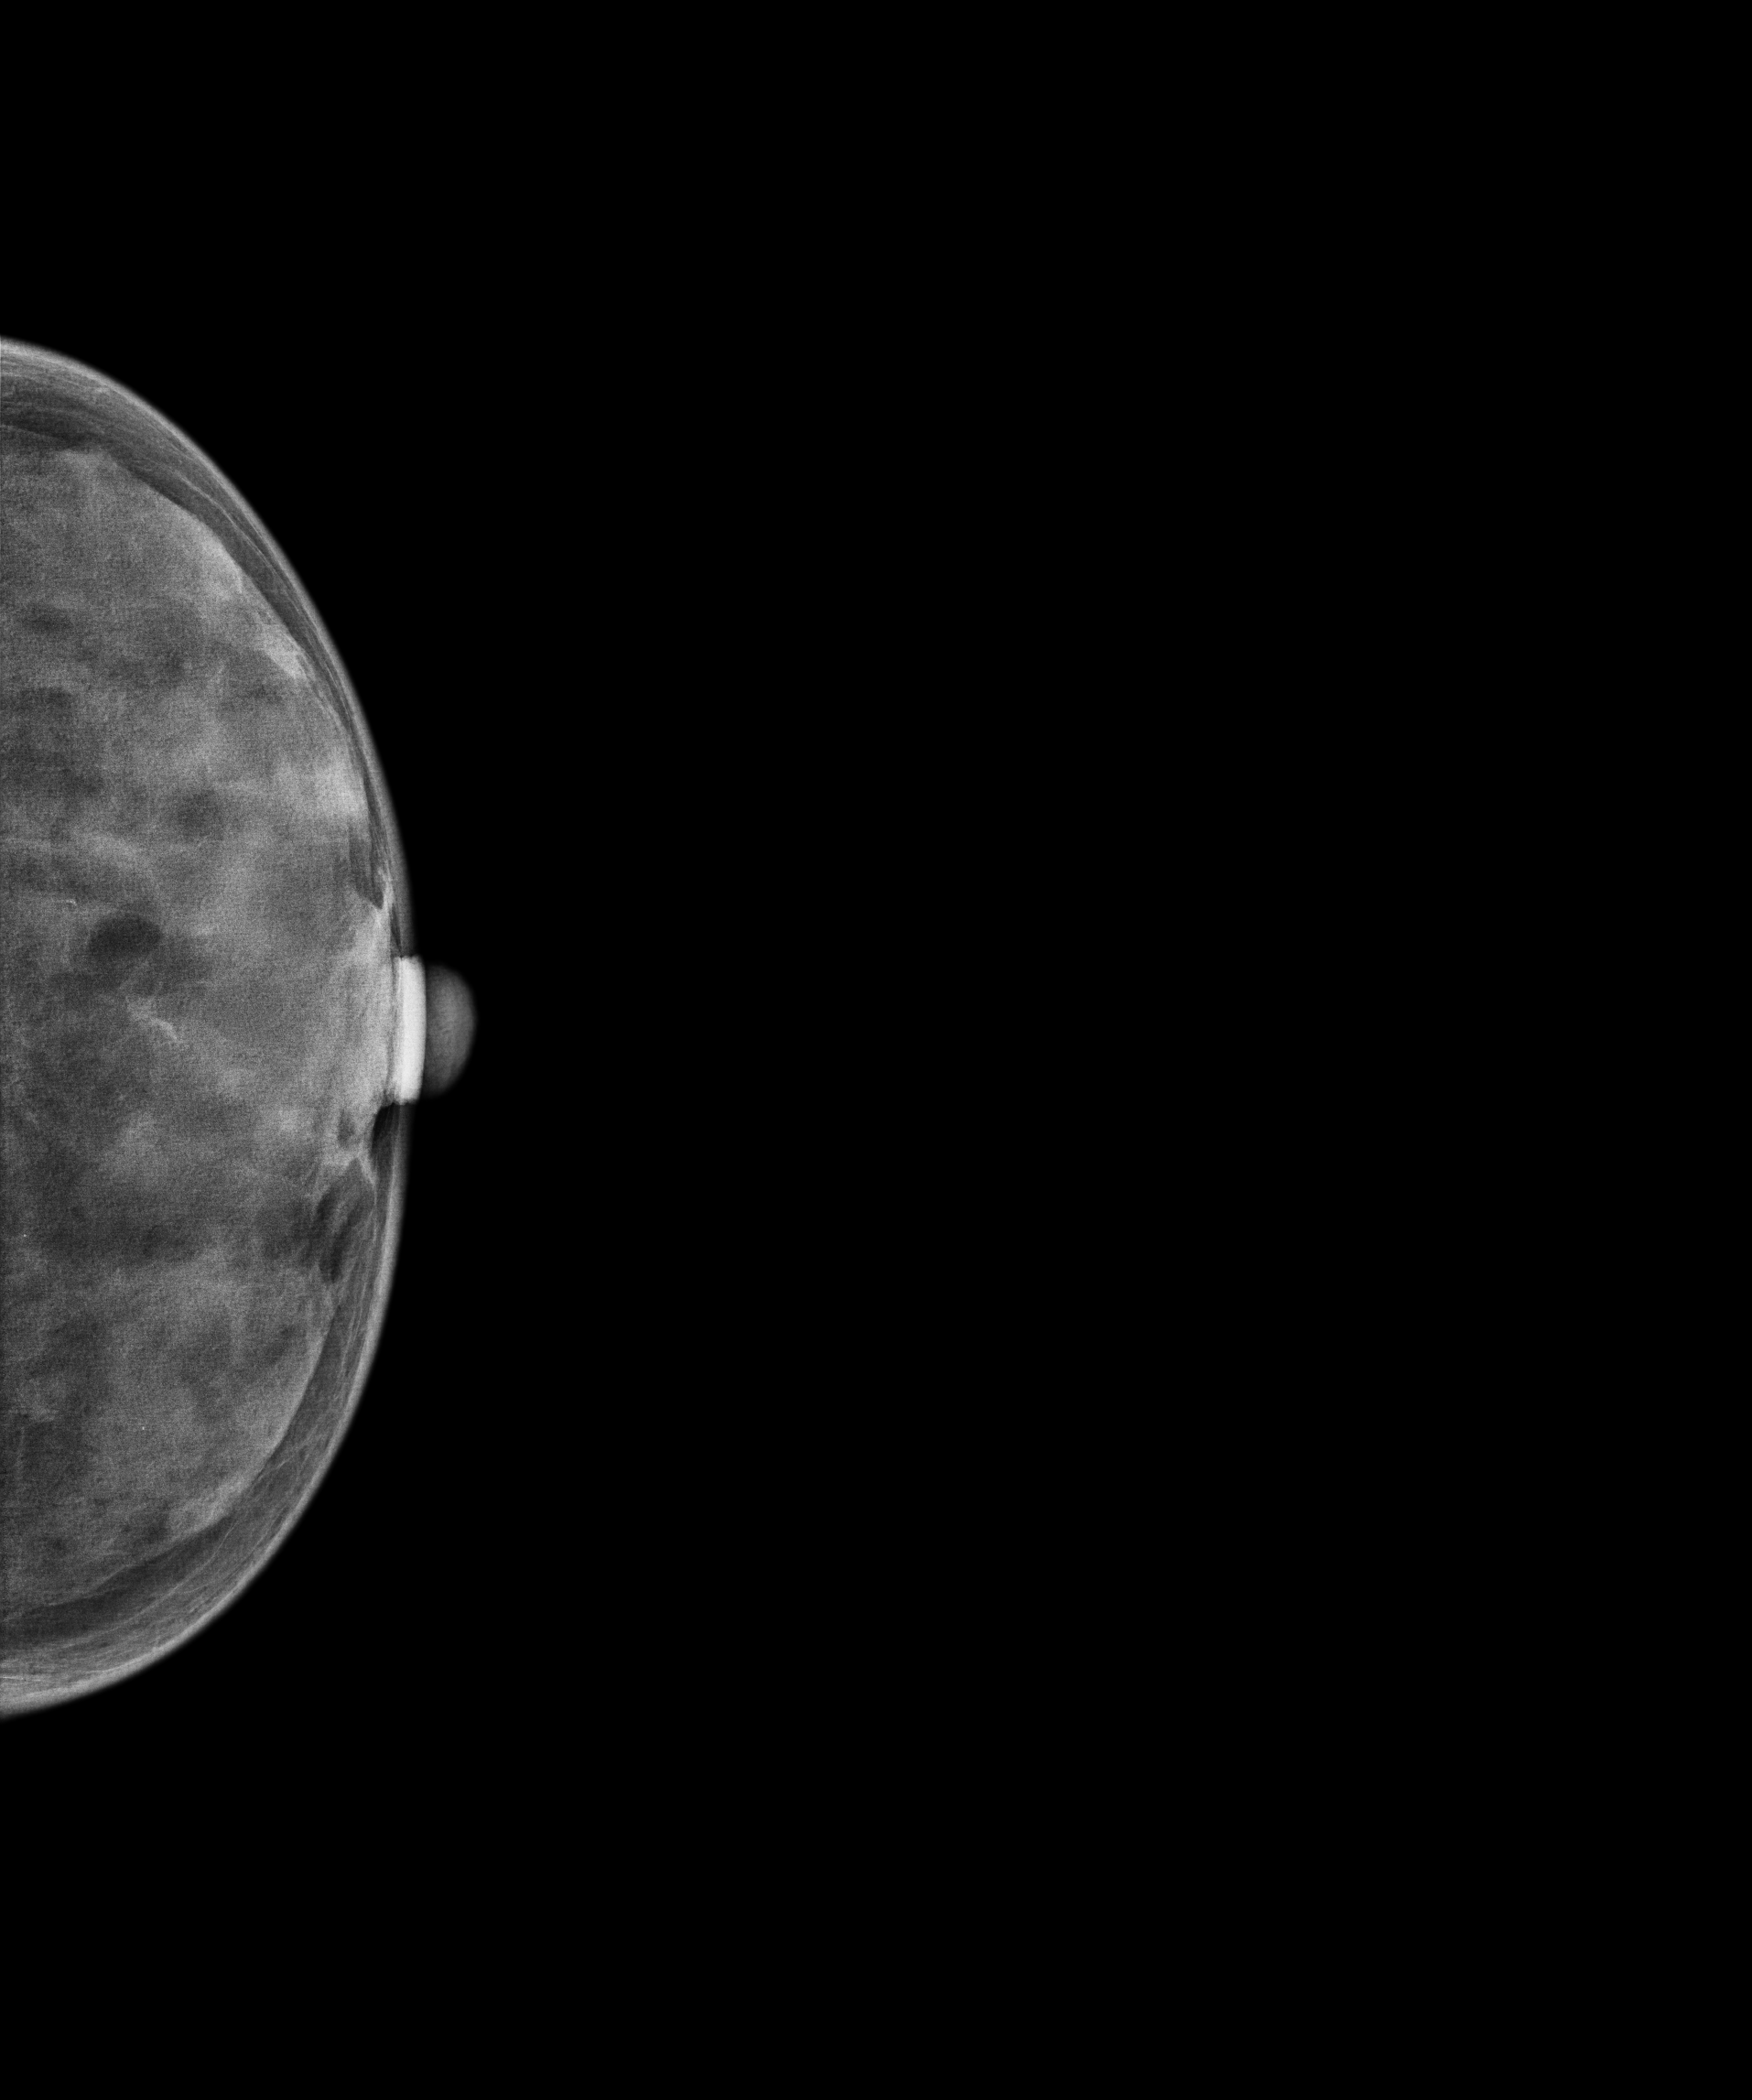
Mammogram — left cranio-caudal. 31-year-old patient.
Contralateral breast — no documented abnormality on this side.